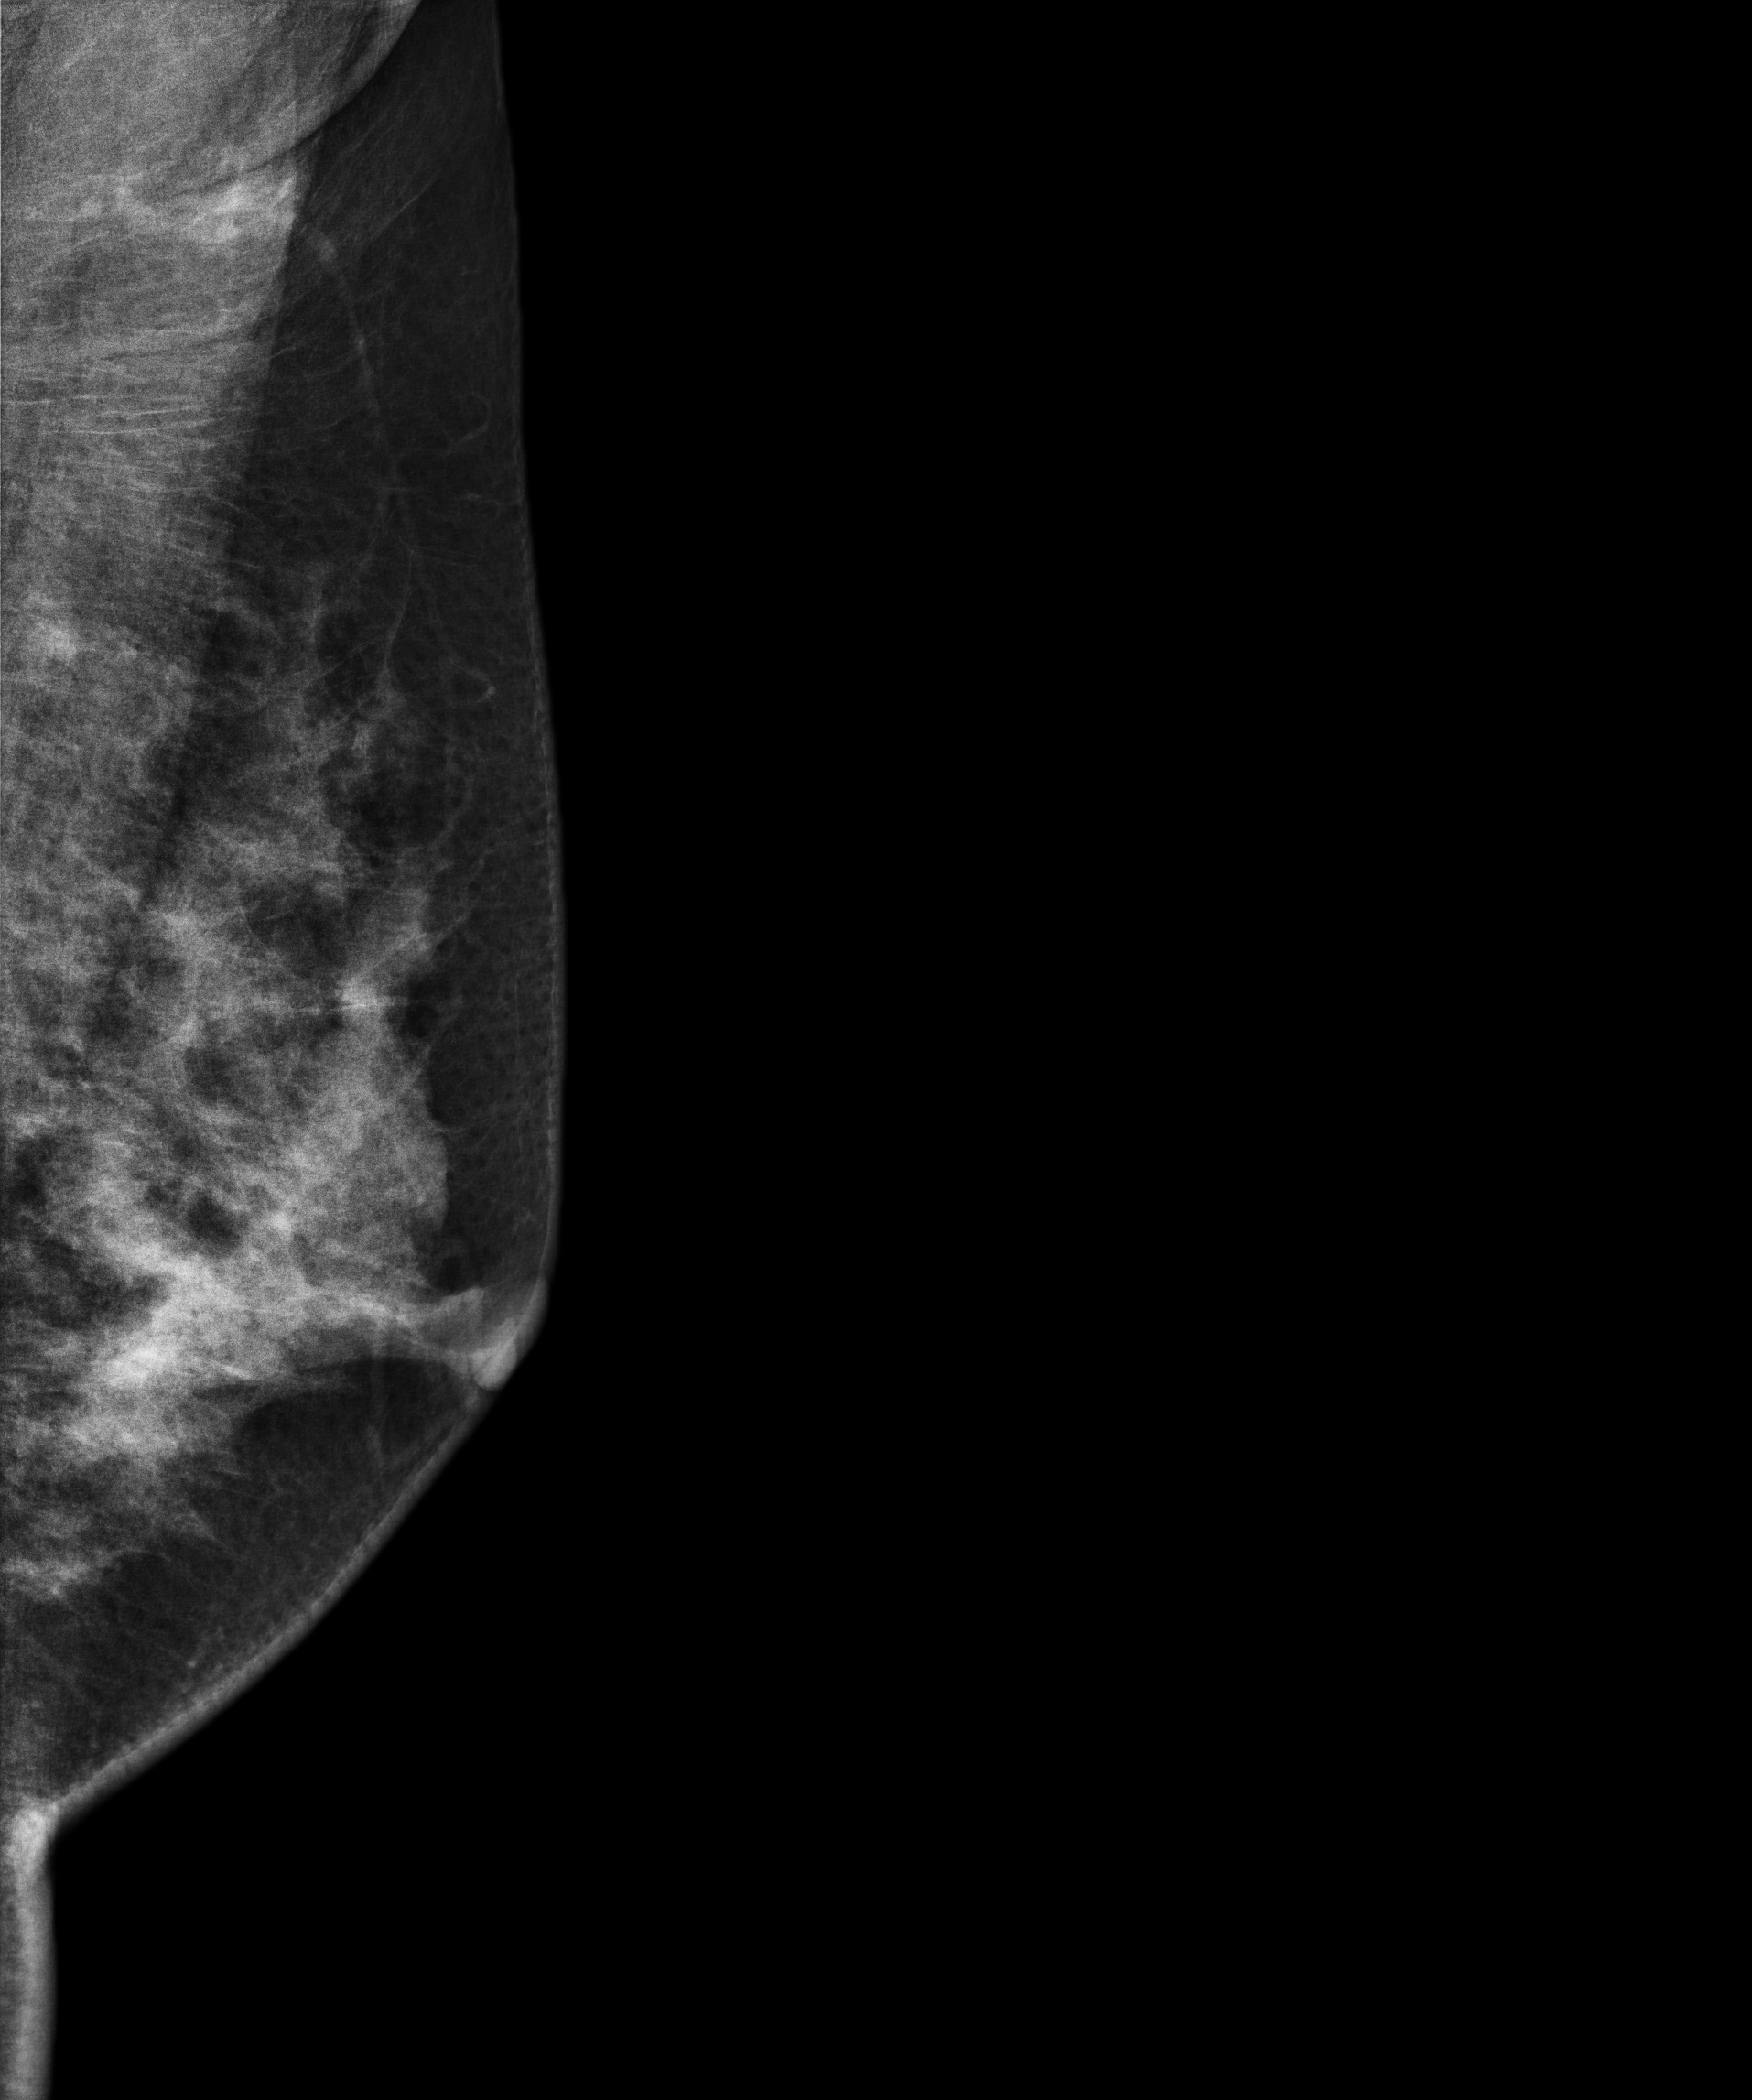
Mammogram, left breast, medio-lateral oblique view. 46-year-old patient.
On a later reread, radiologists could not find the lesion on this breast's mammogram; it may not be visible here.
This breast has a mass, biopsy-proven benign.